Medio-lateral oblique mammogram of the left breast. 44-year-old patient.
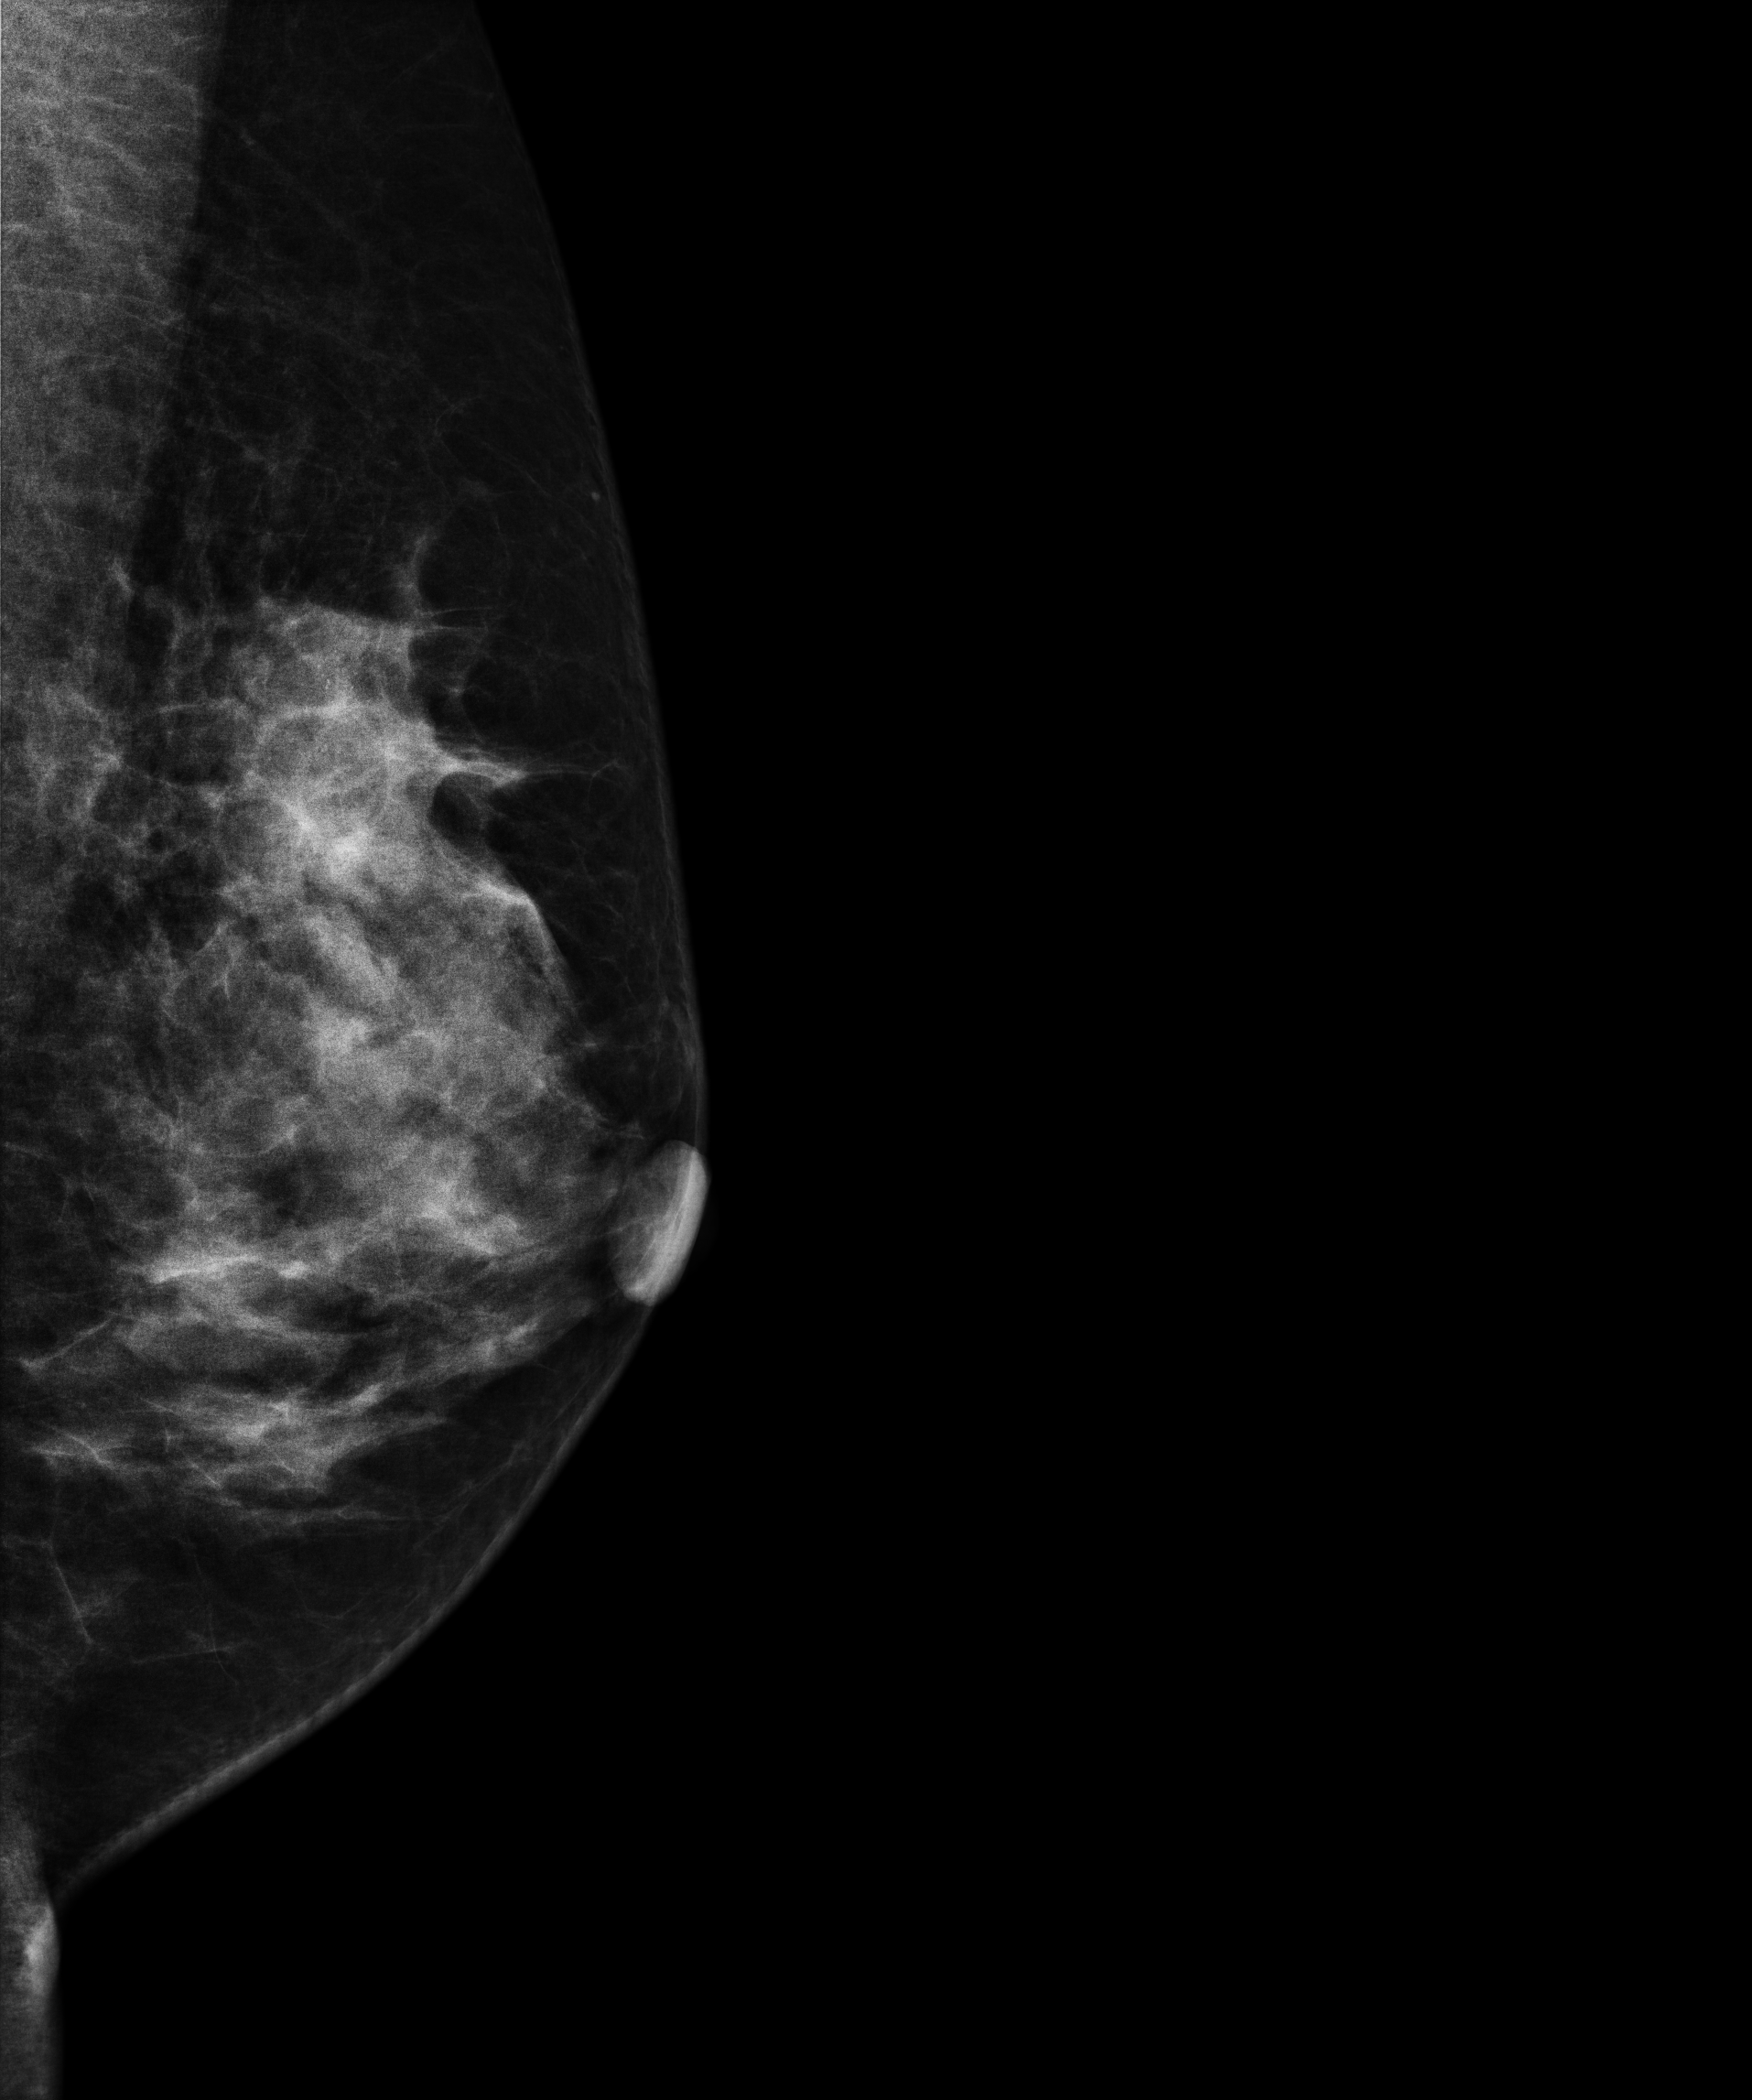
This breast has a mass, histologically confirmed malignant. Molecular subtype: HER2-enriched.